Cranio-caudal mammogram of the right breast. 45 y/o patient.
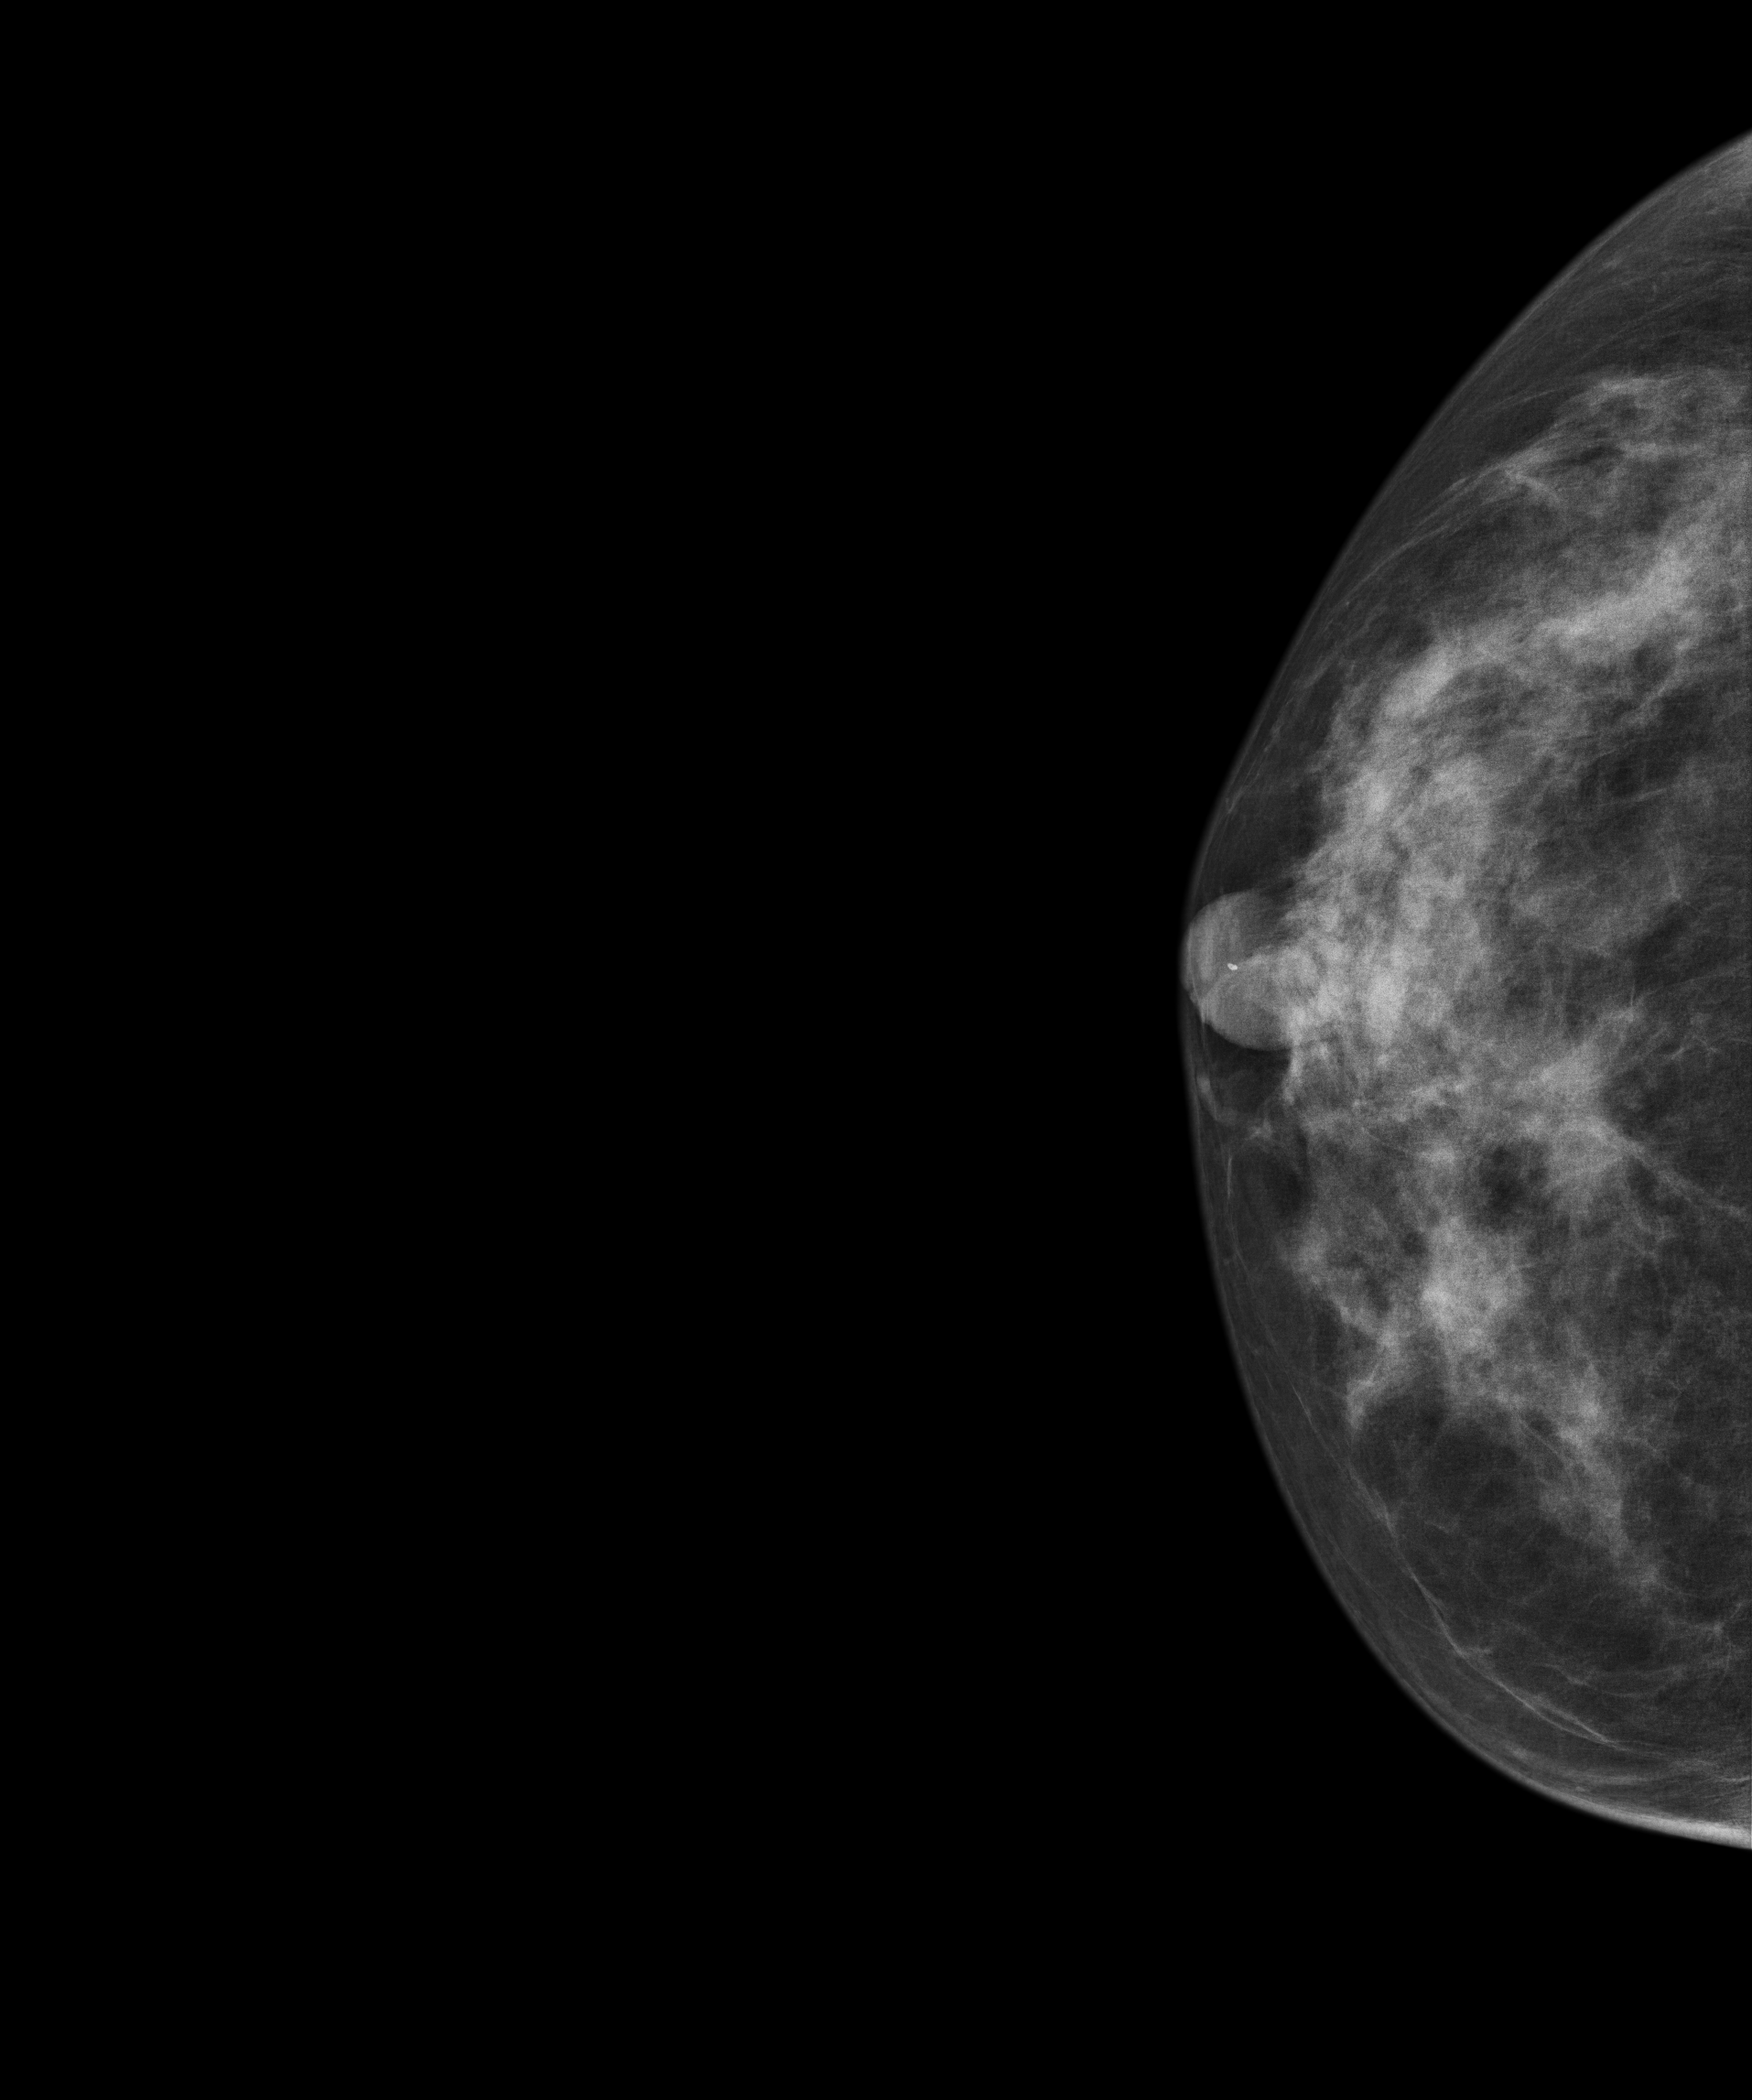
This breast has a mass, pathology-confirmed malignant. Molecular subtype: luminal B.